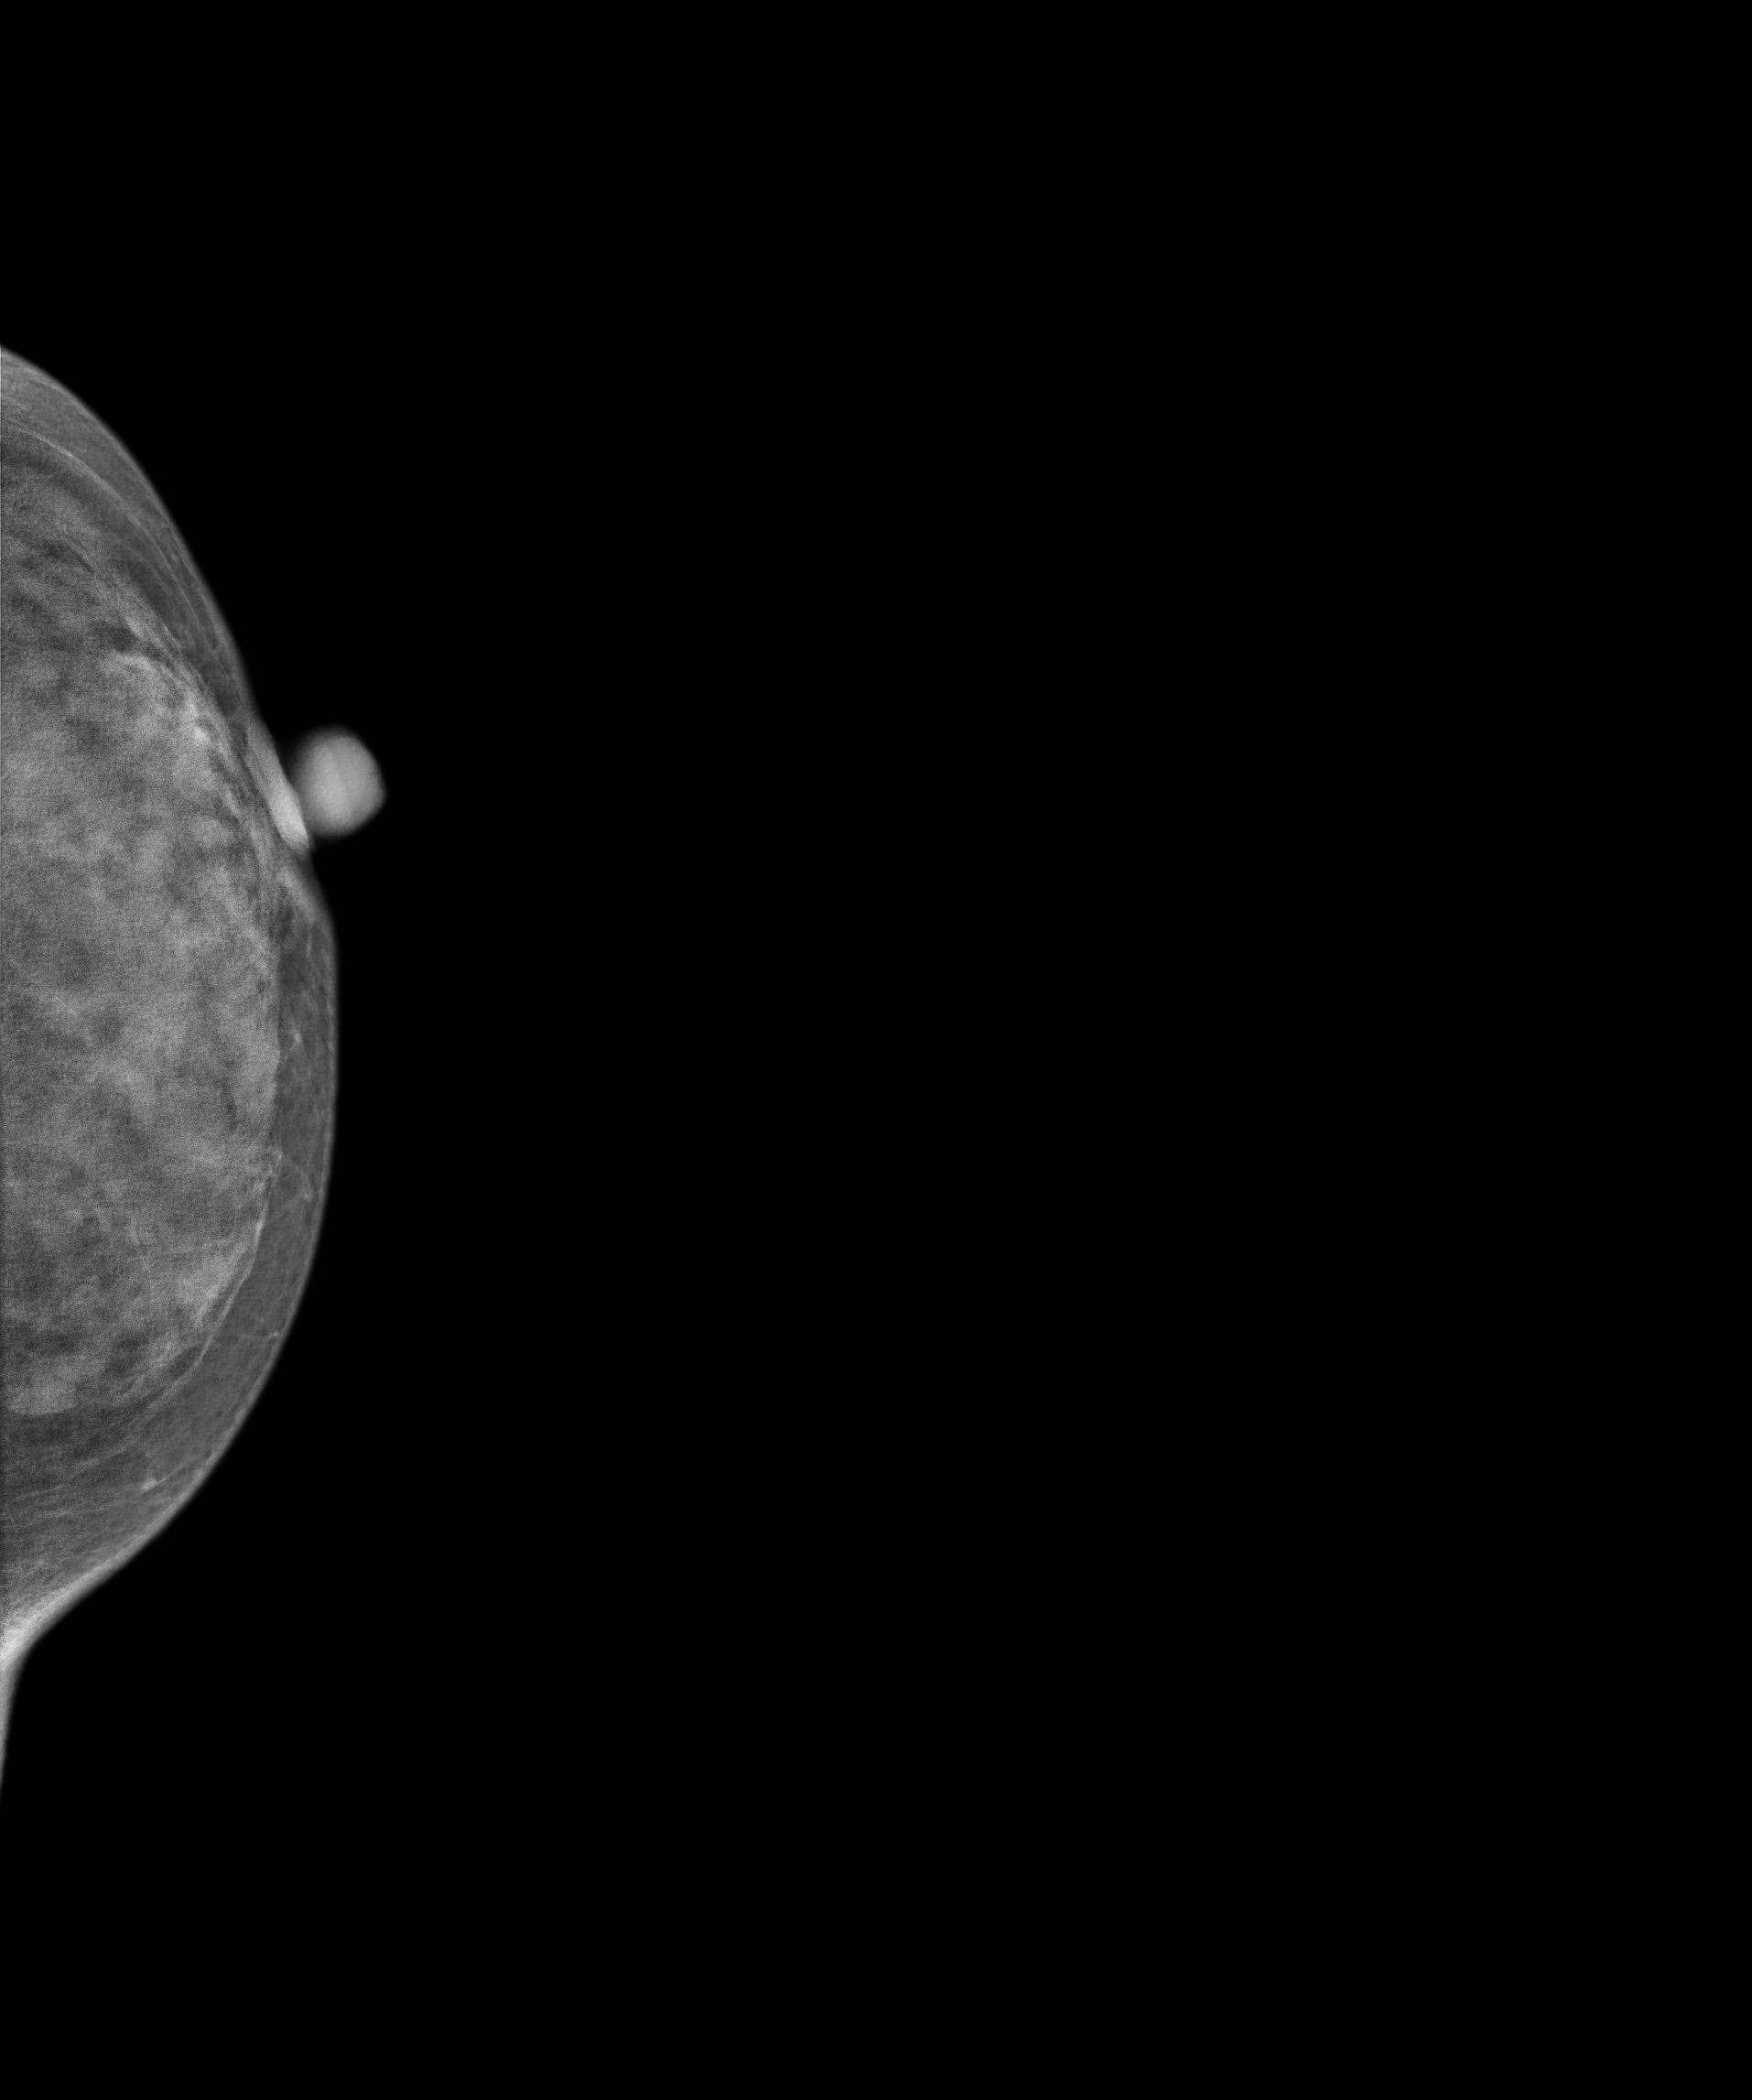
CC mammogram of the left breast. 31-year-old patient.
Contralateral breast — no documented abnormality on this side.